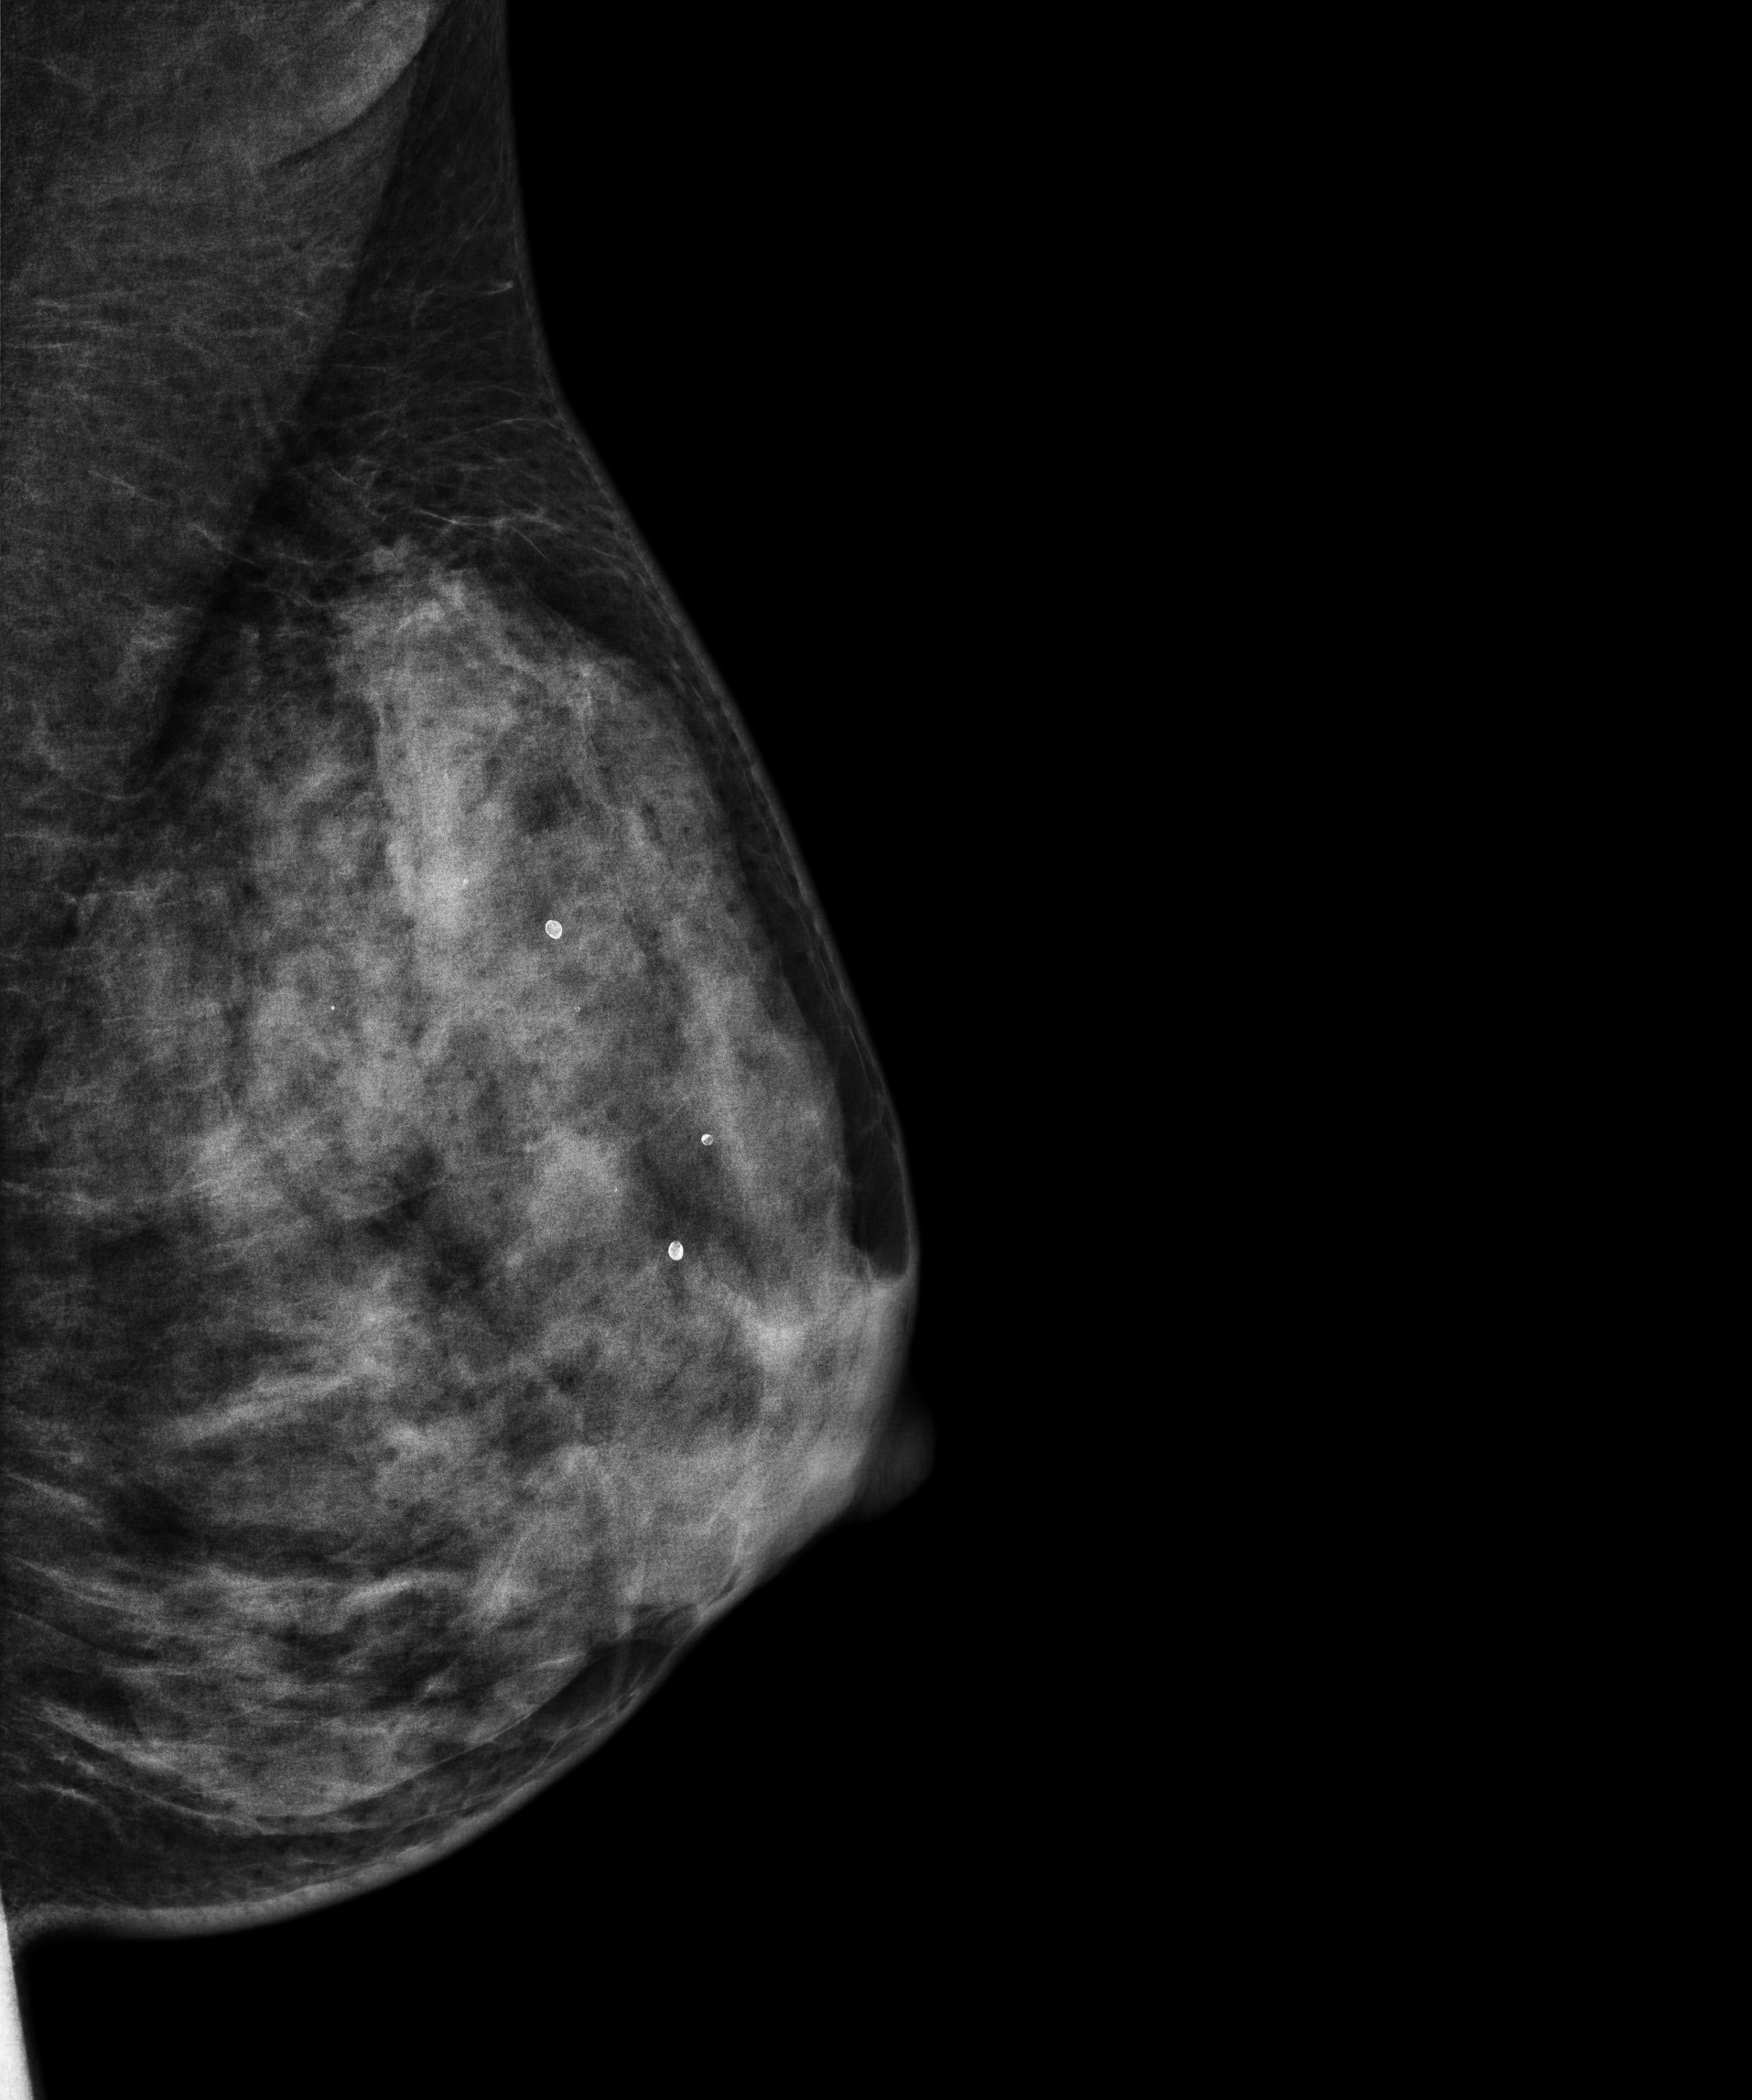
Left-breast mammogram, medio-lateral oblique. 46-year-old patient.
Contralateral breast — no documented abnormality on this side.